Digital mammography. Left breast, medio-lateral oblique projection. Patient age 52.
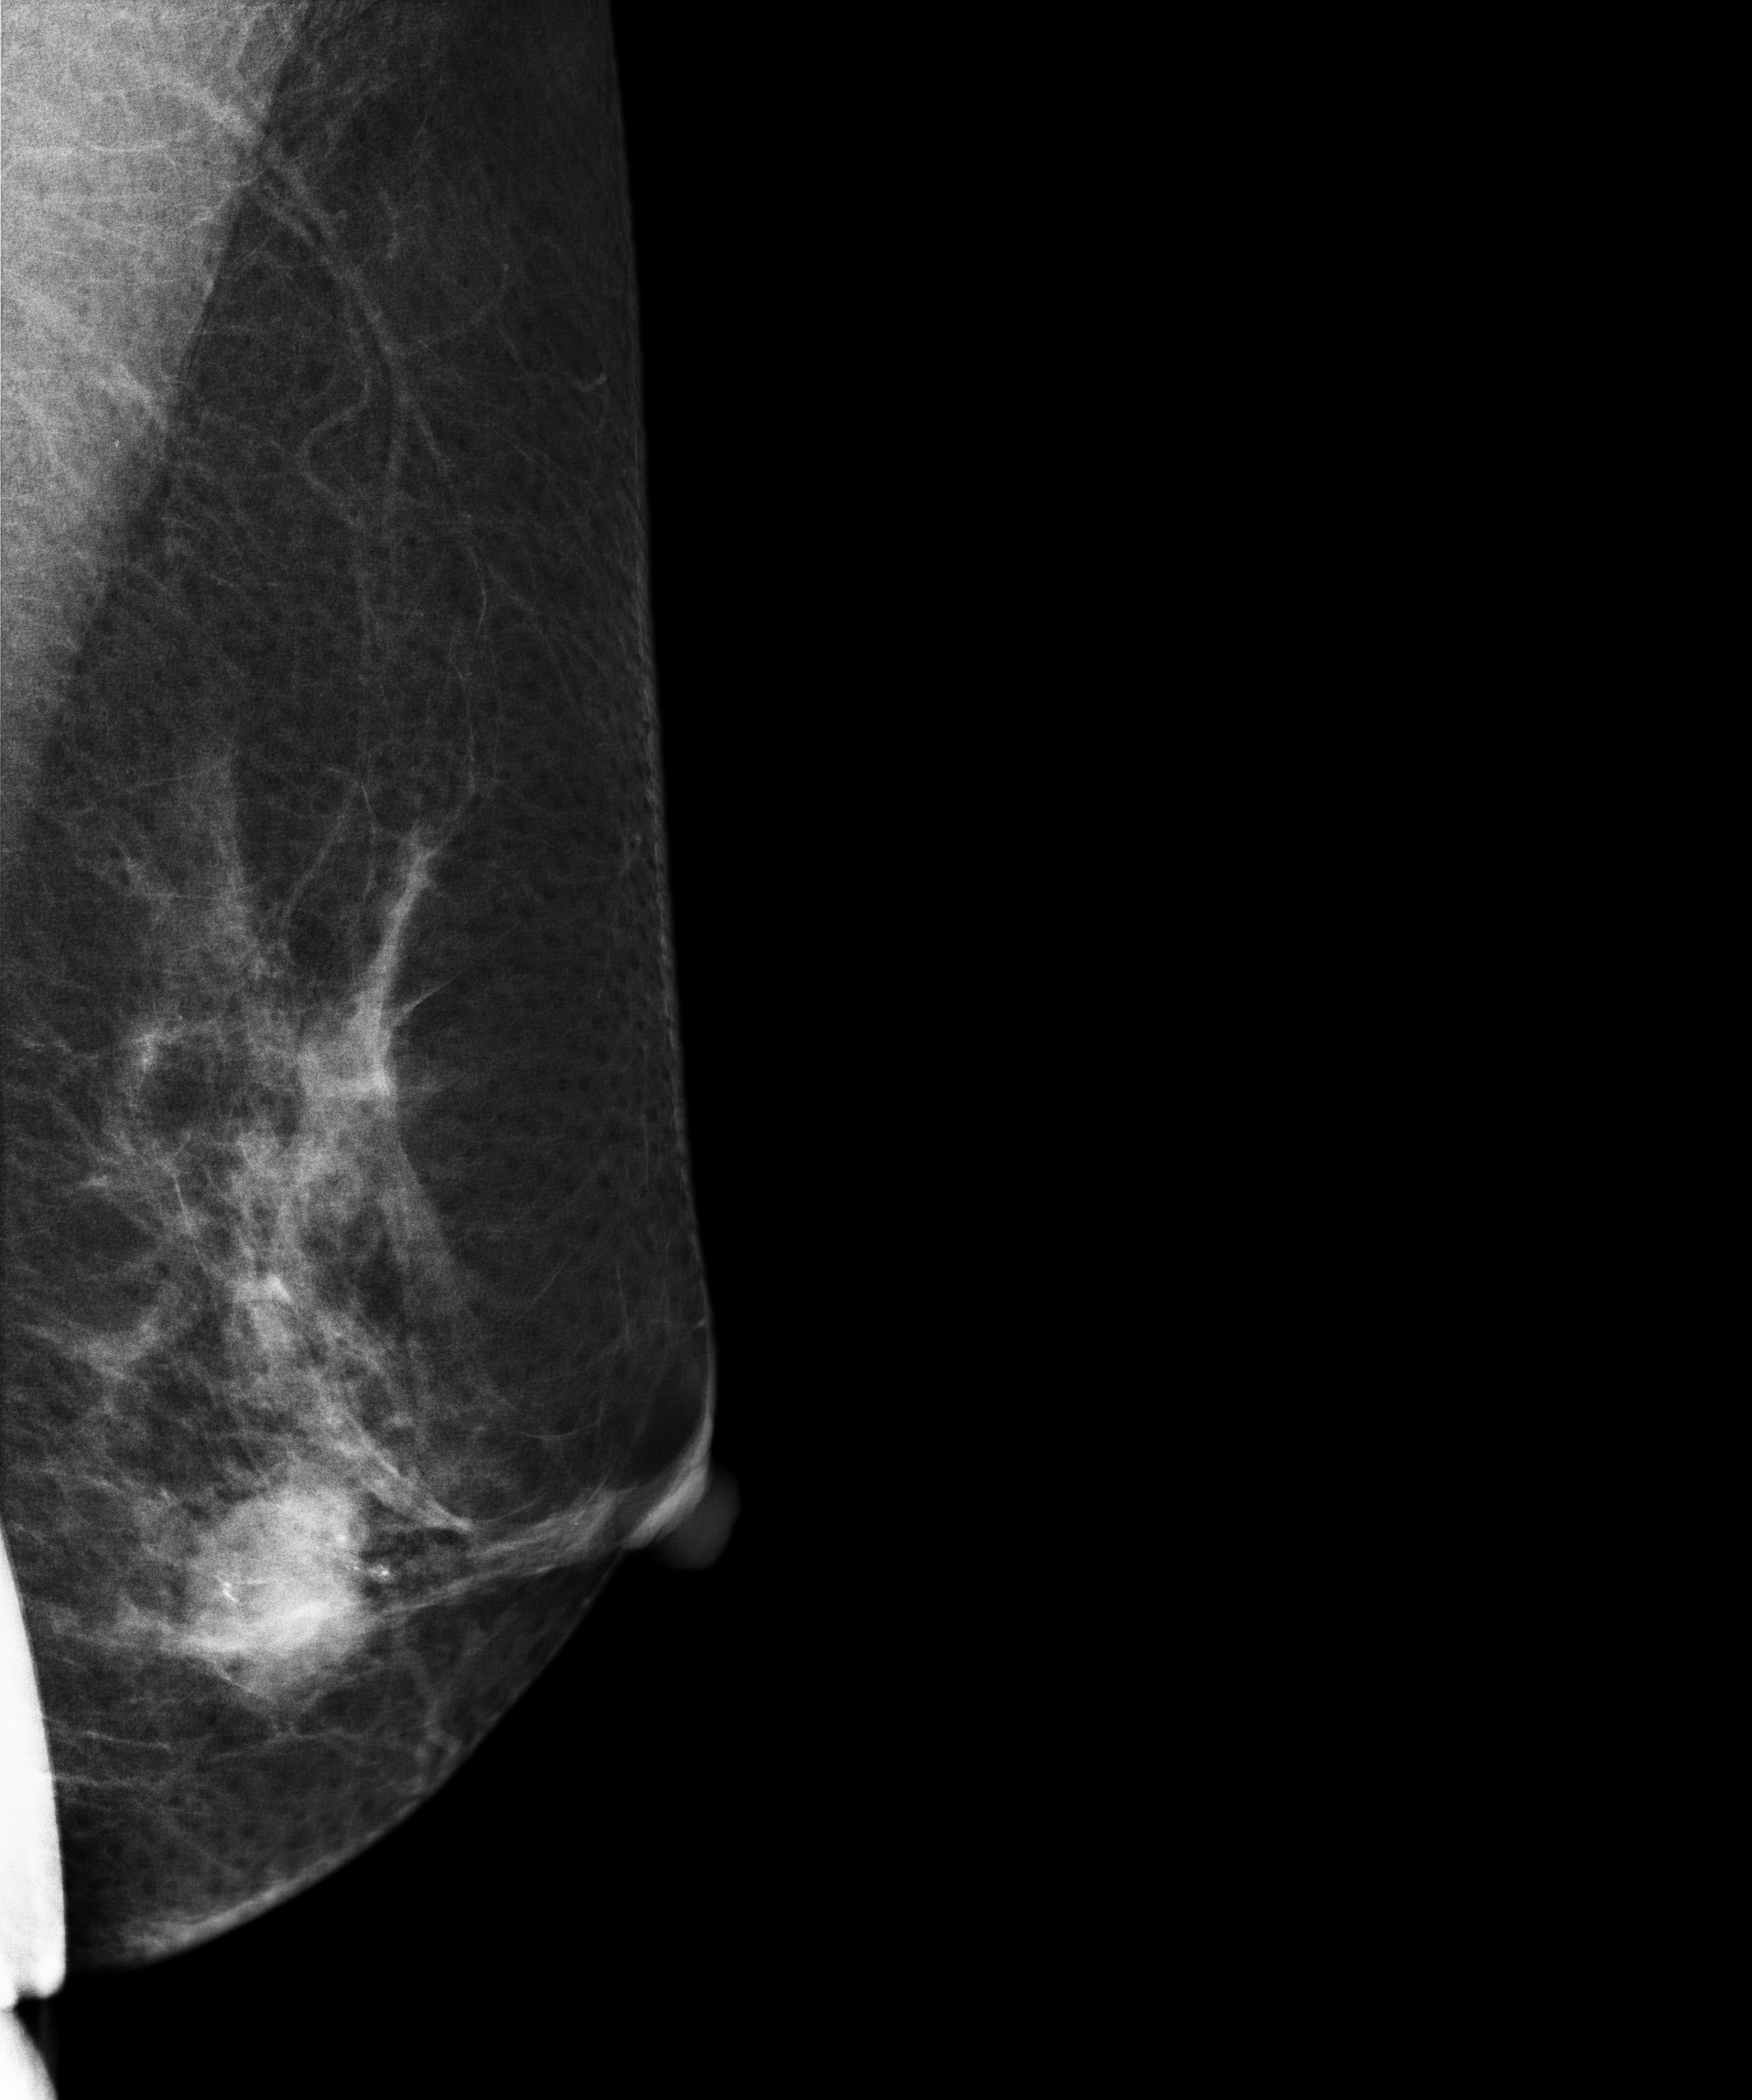
This breast has a mass and calcifications, pathology-confirmed malignant. Molecular subtype: luminal B.